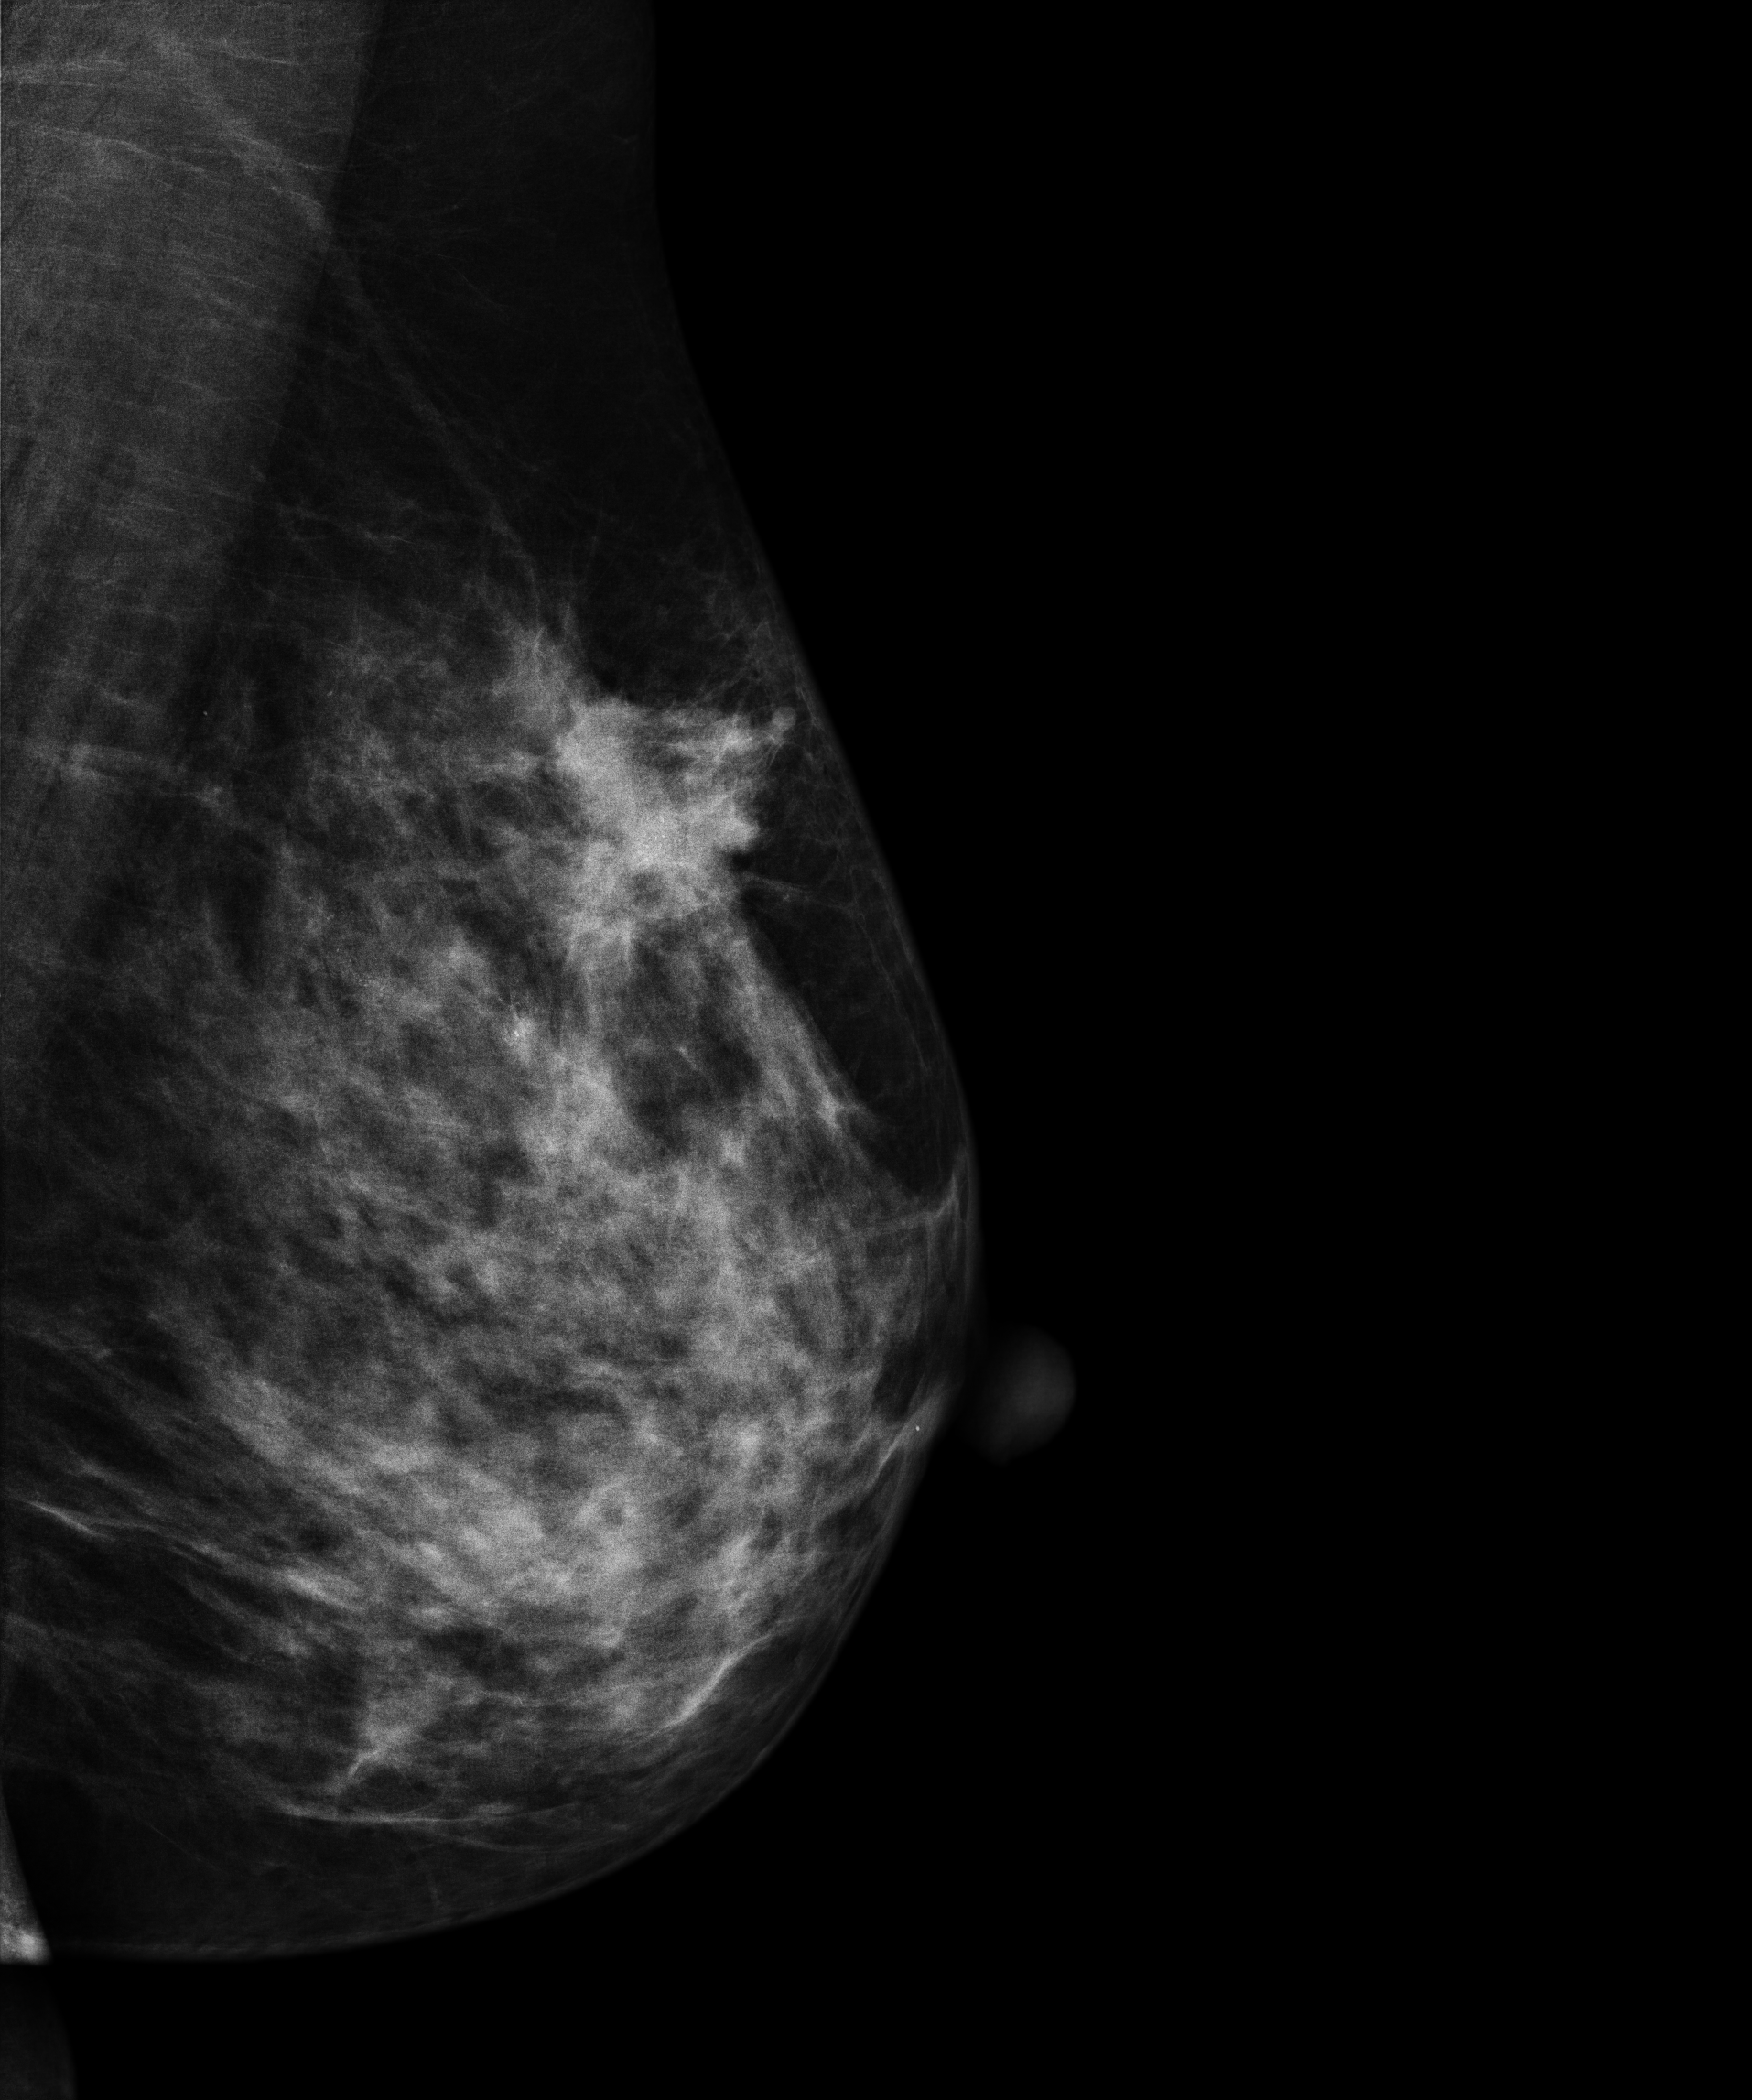
Left-breast mammogram, medio-lateral oblique. 45 y/o patient.
This breast has a mass and calcifications, biopsy-proven malignant.